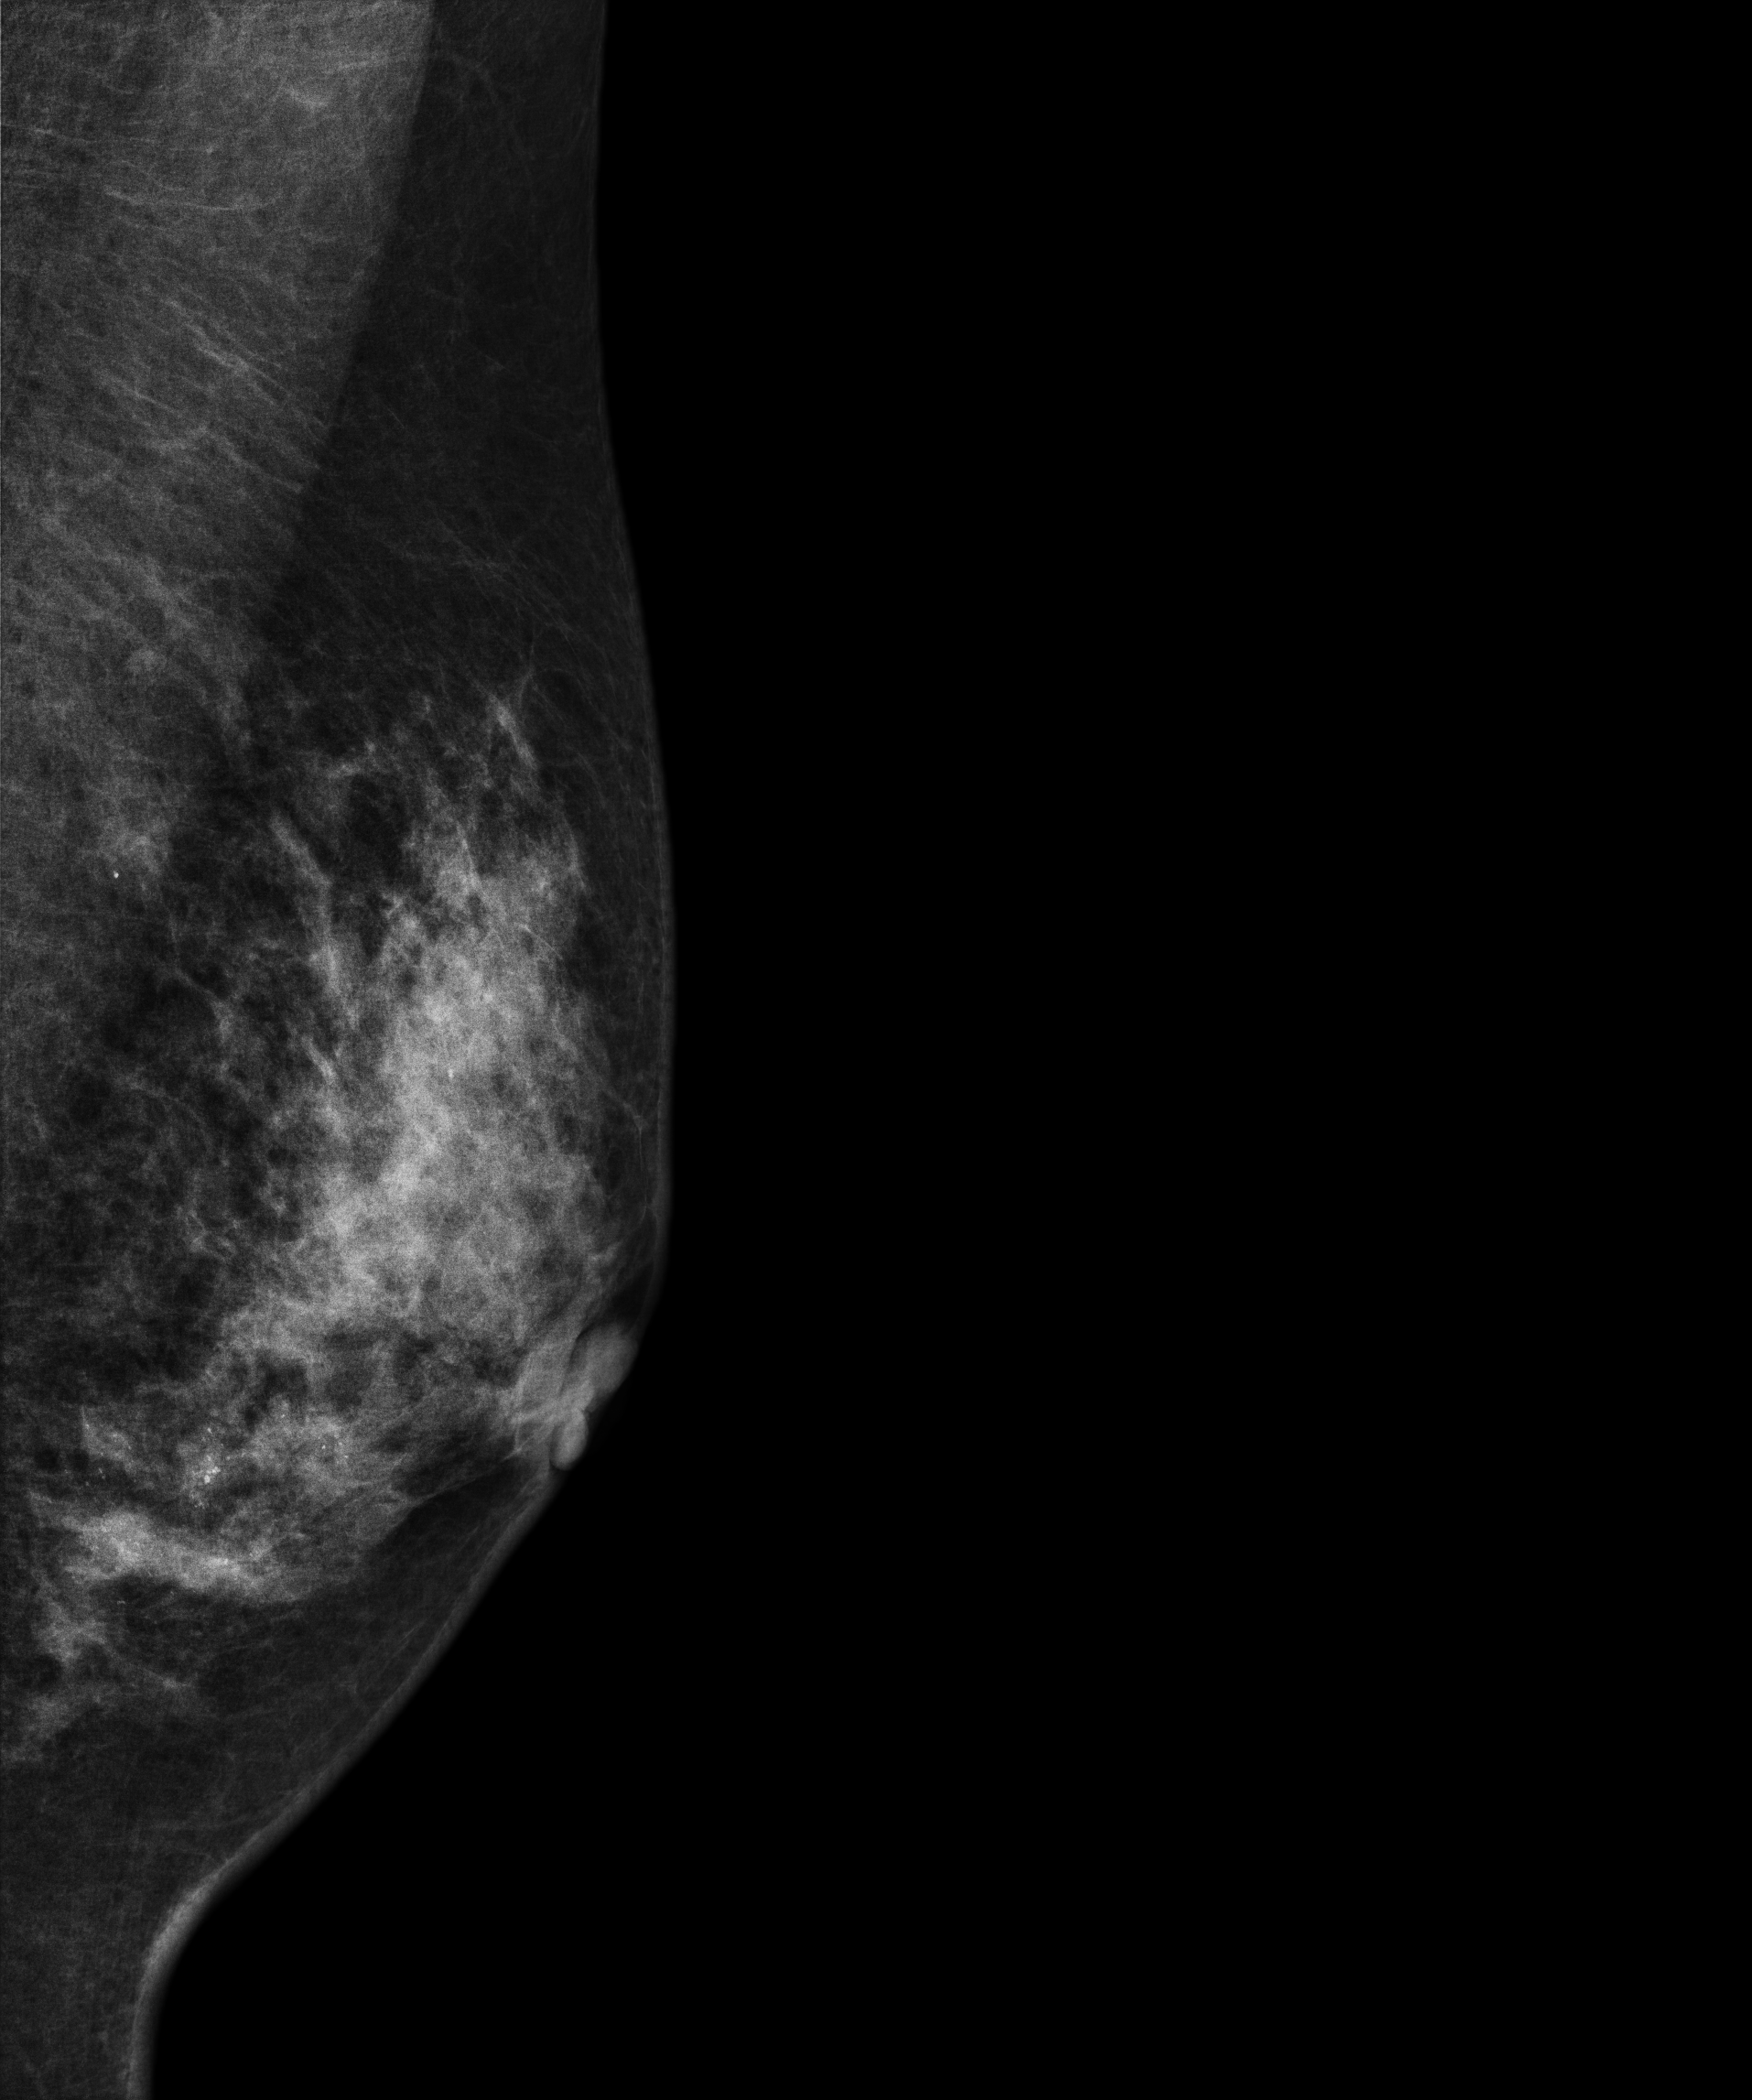
Mammogram, left breast, medio-lateral oblique view. 50-year-old patient.
This breast has calcifications, histologically confirmed malignant.